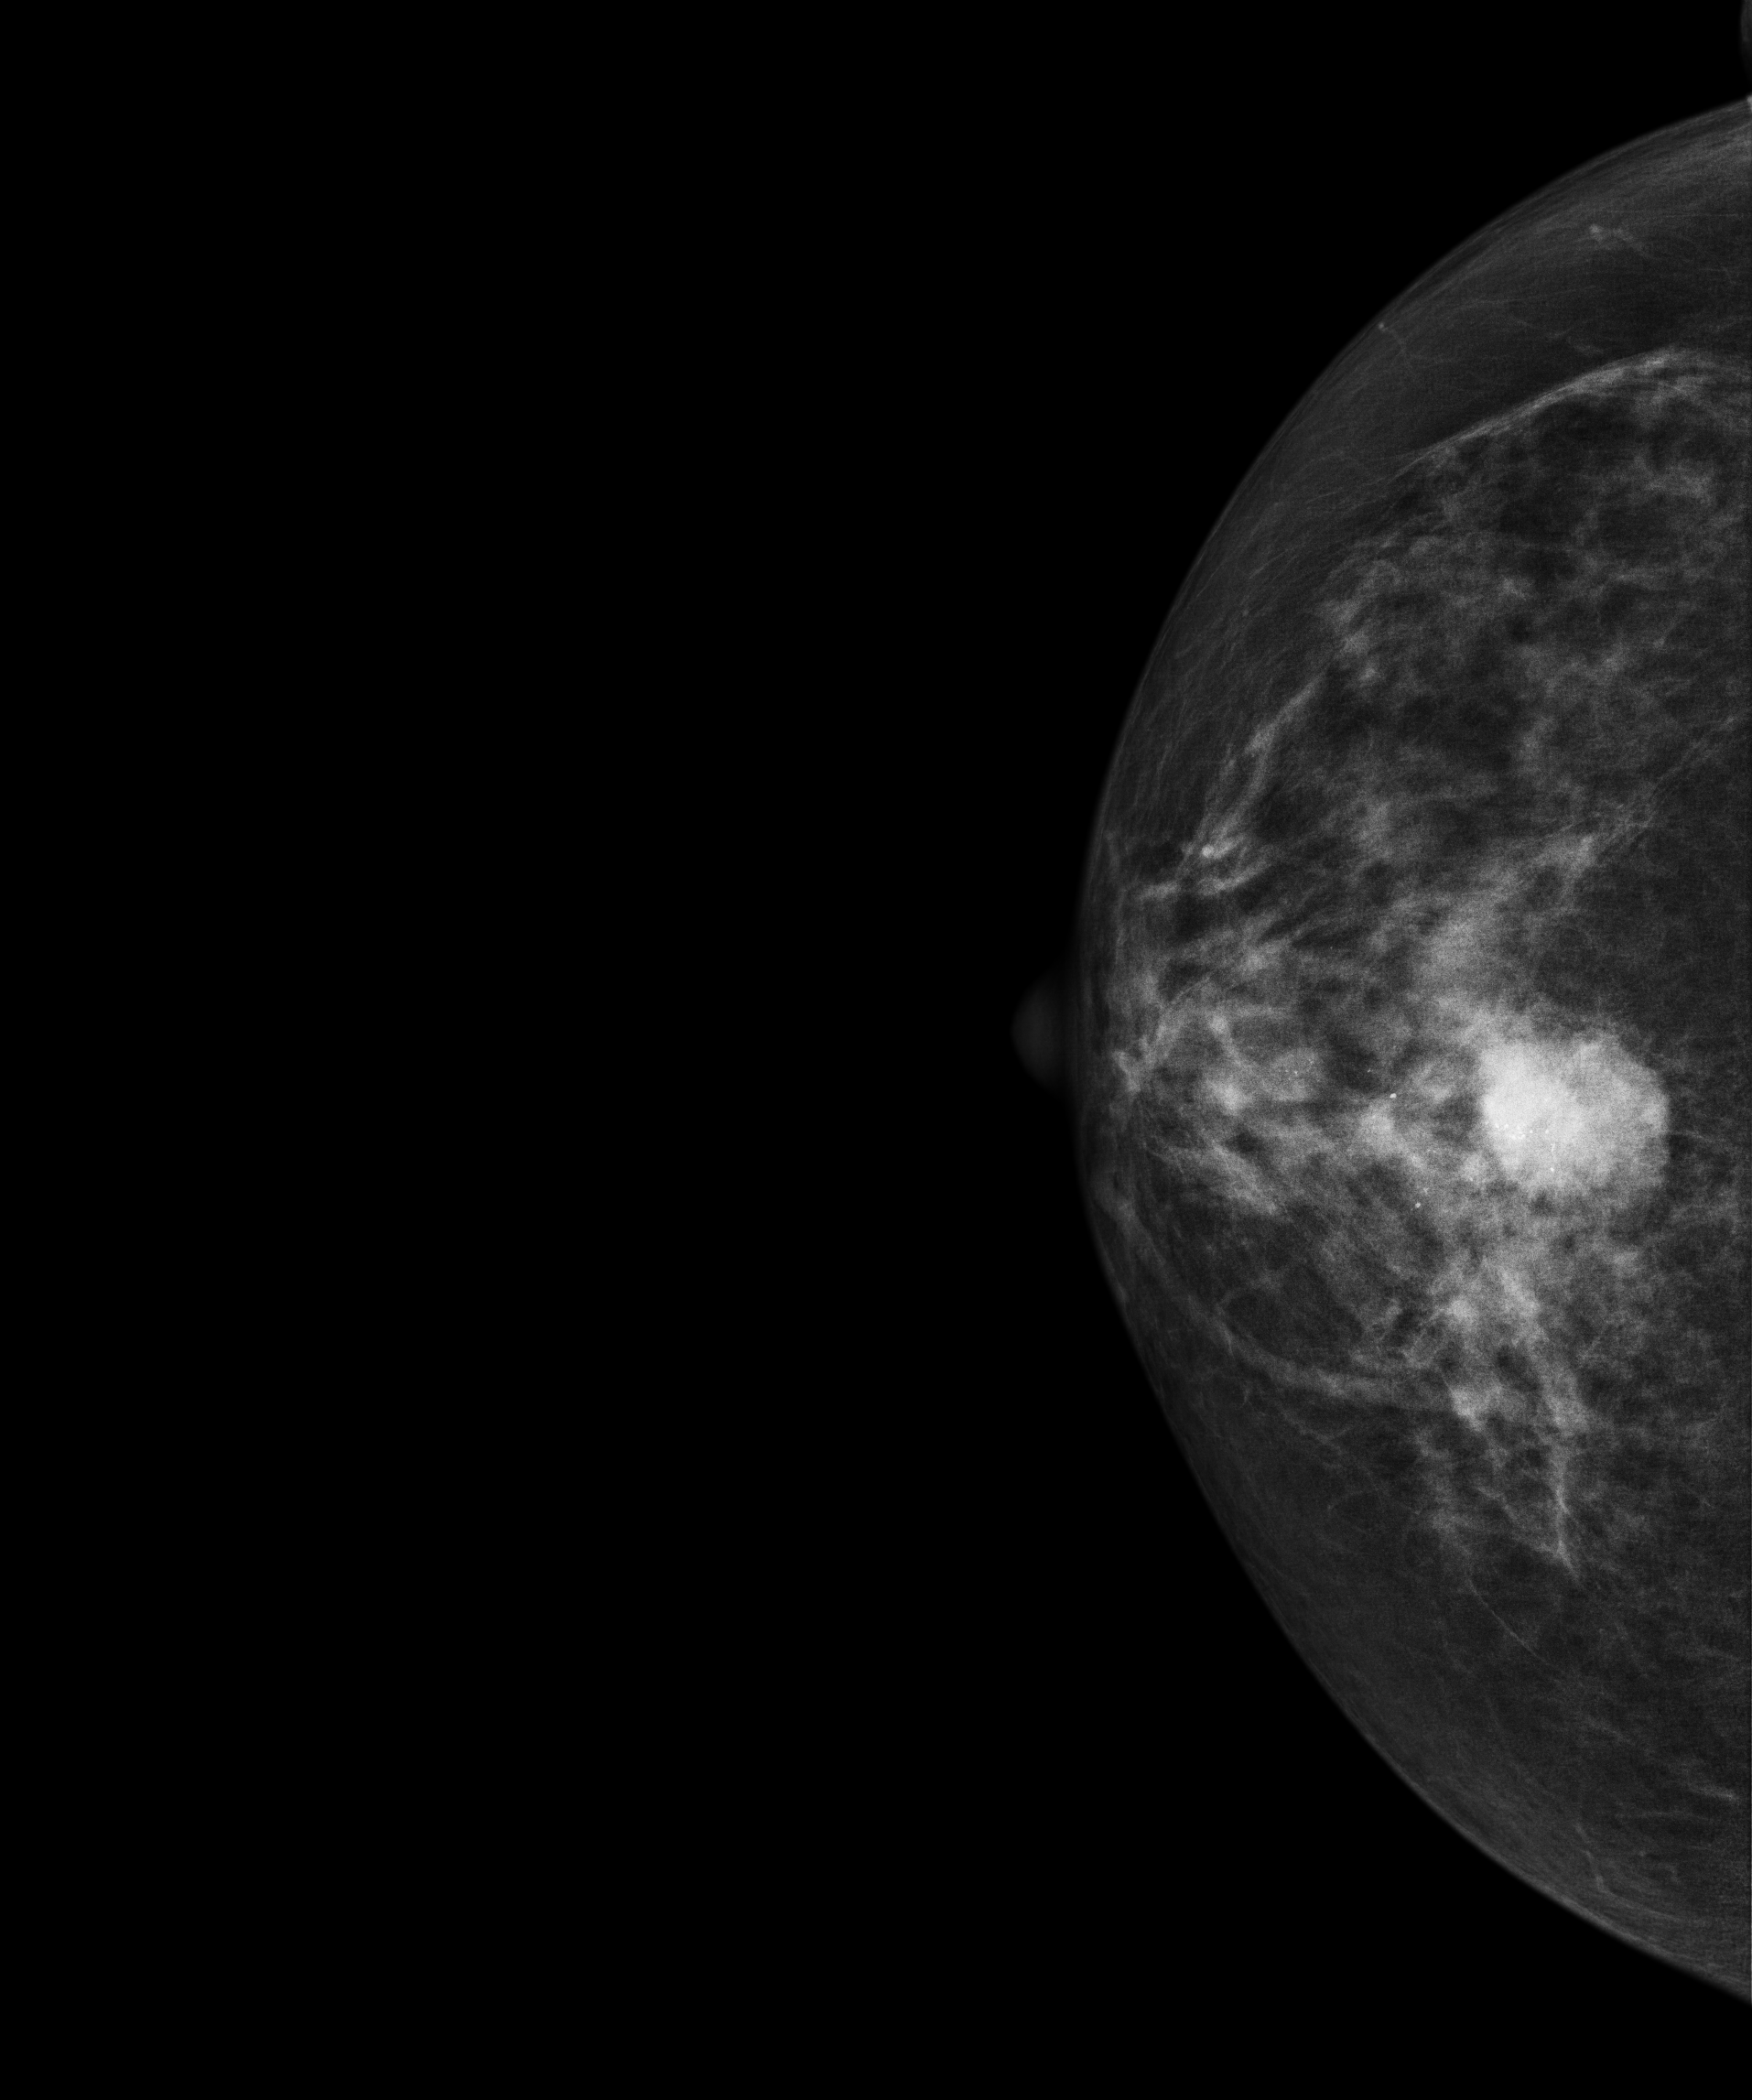
Mammogram, right breast, cranio-caudal view. Patient age 61.
This breast has a mass and calcifications, pathology-confirmed malignant. Molecular subtype: HER2-enriched.